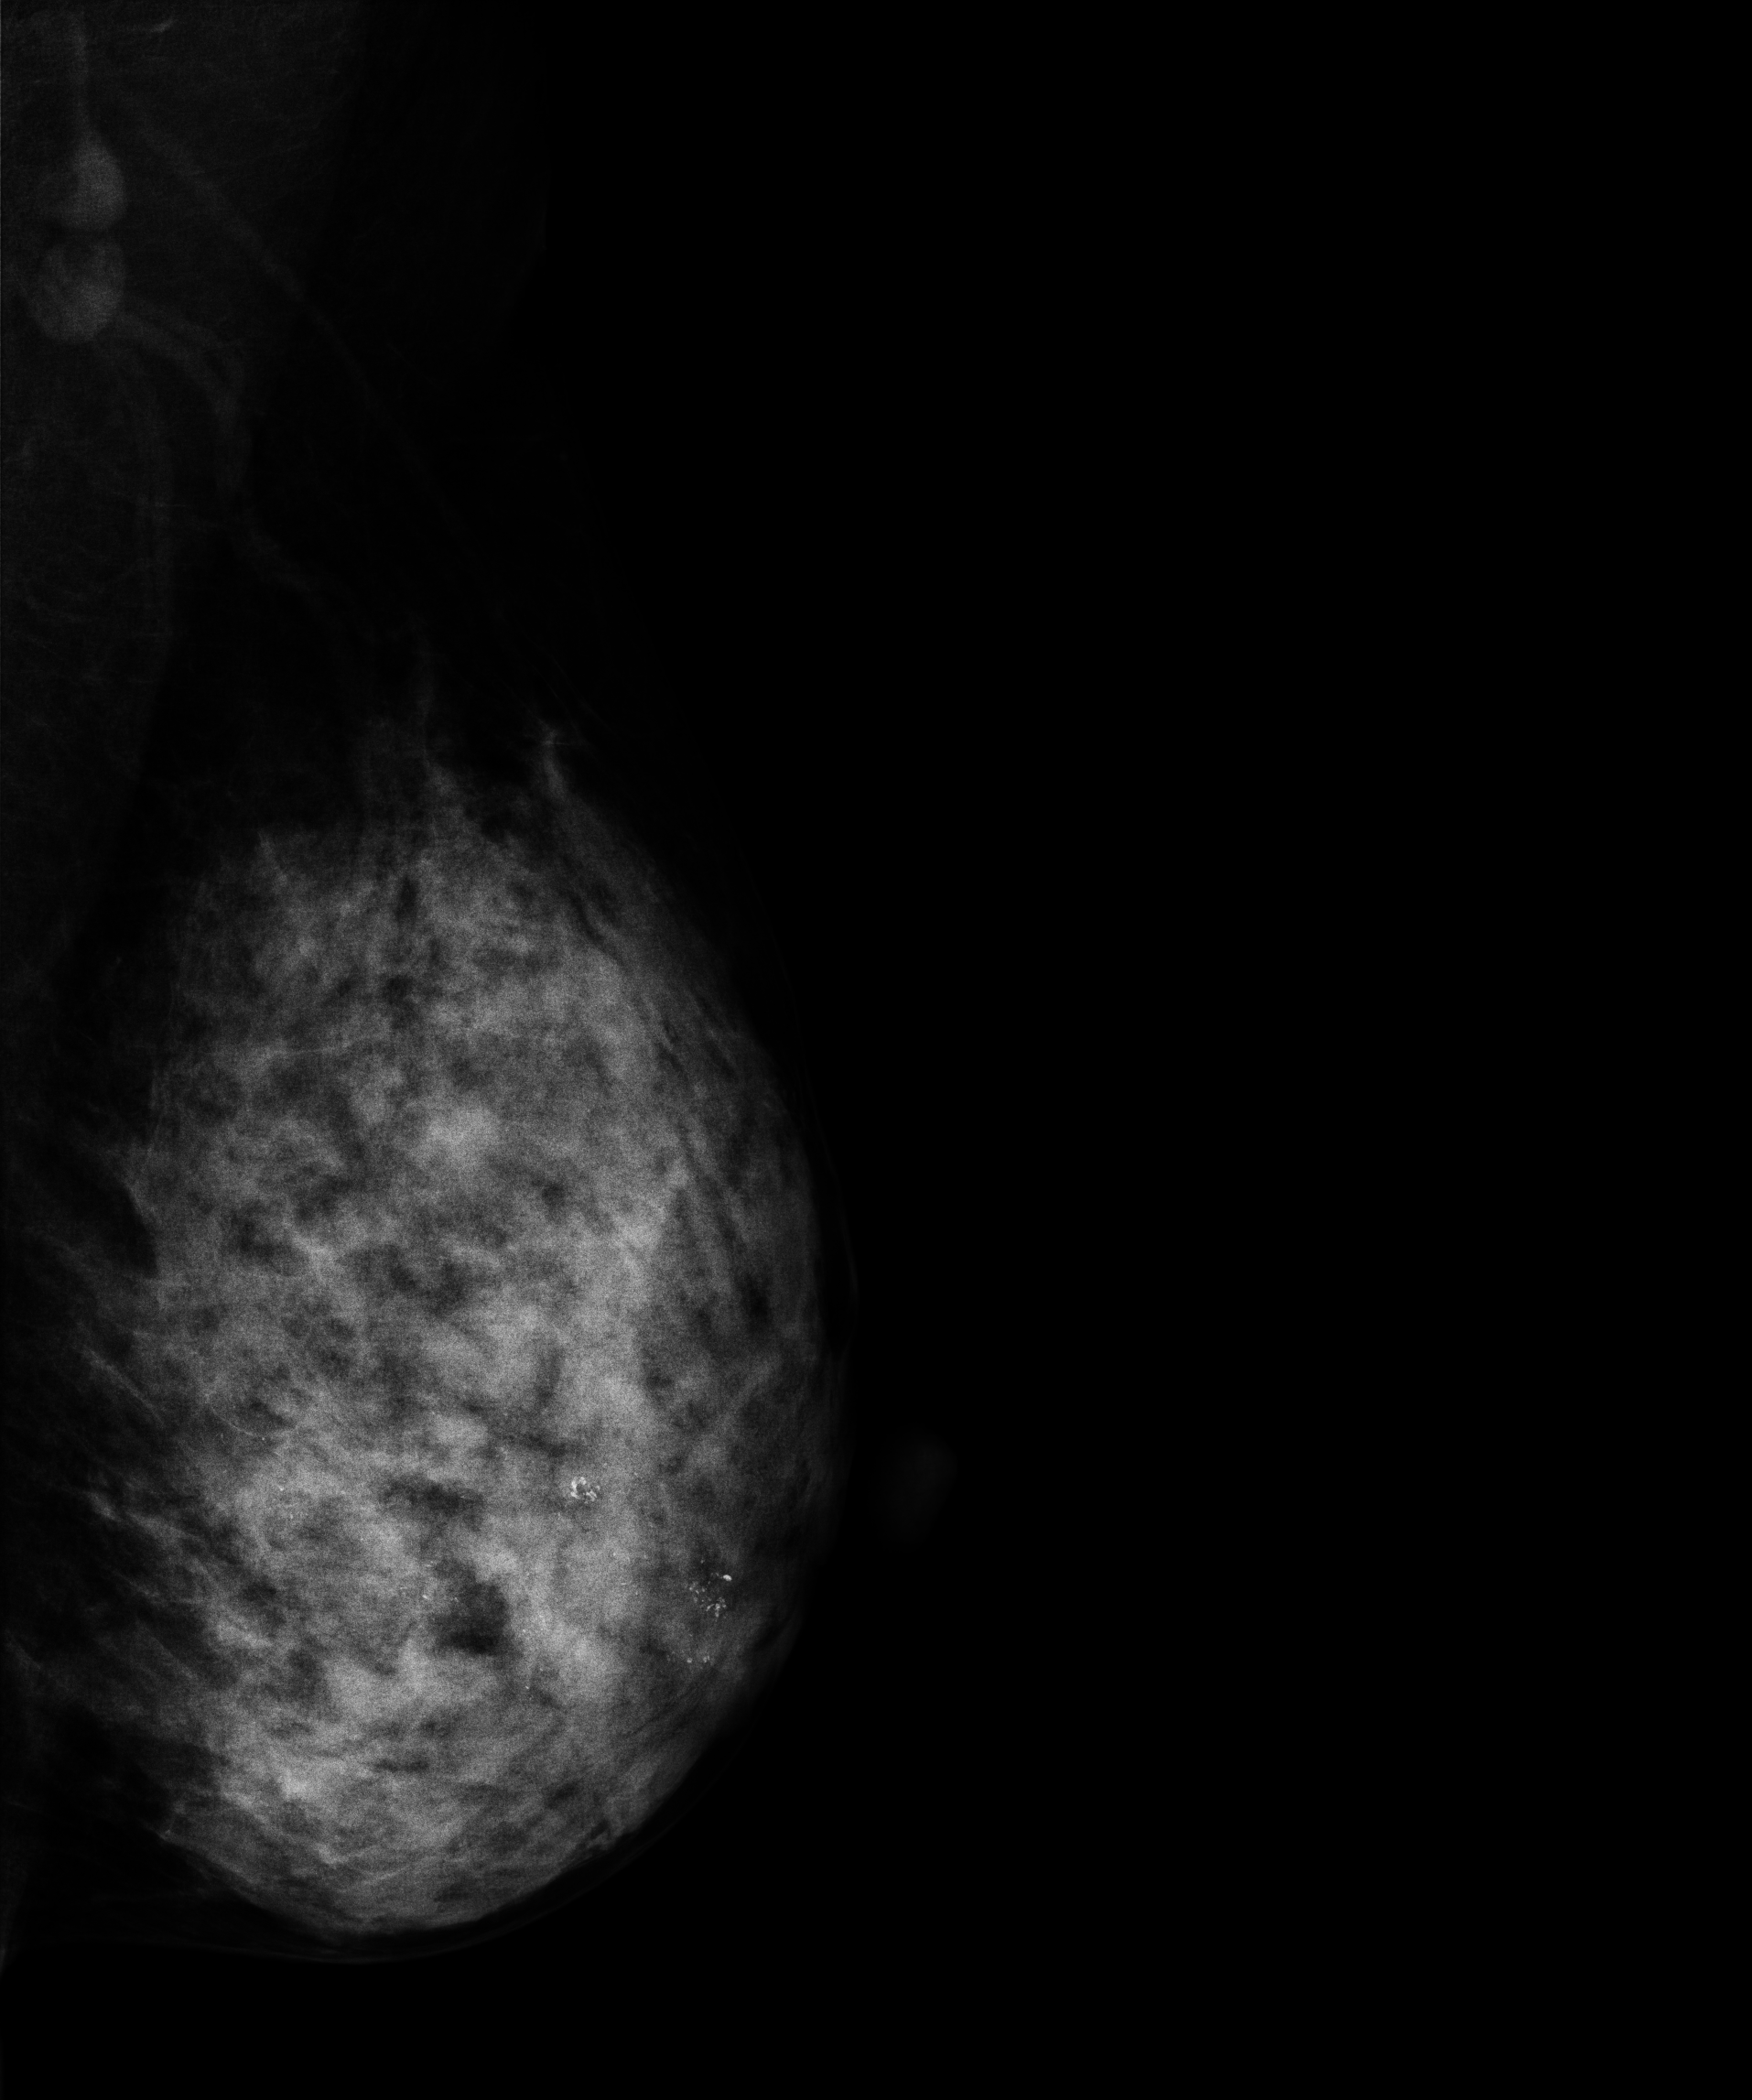
Mammogram — left MLO. Patient age 46.
This breast has calcifications, histologically confirmed malignant.